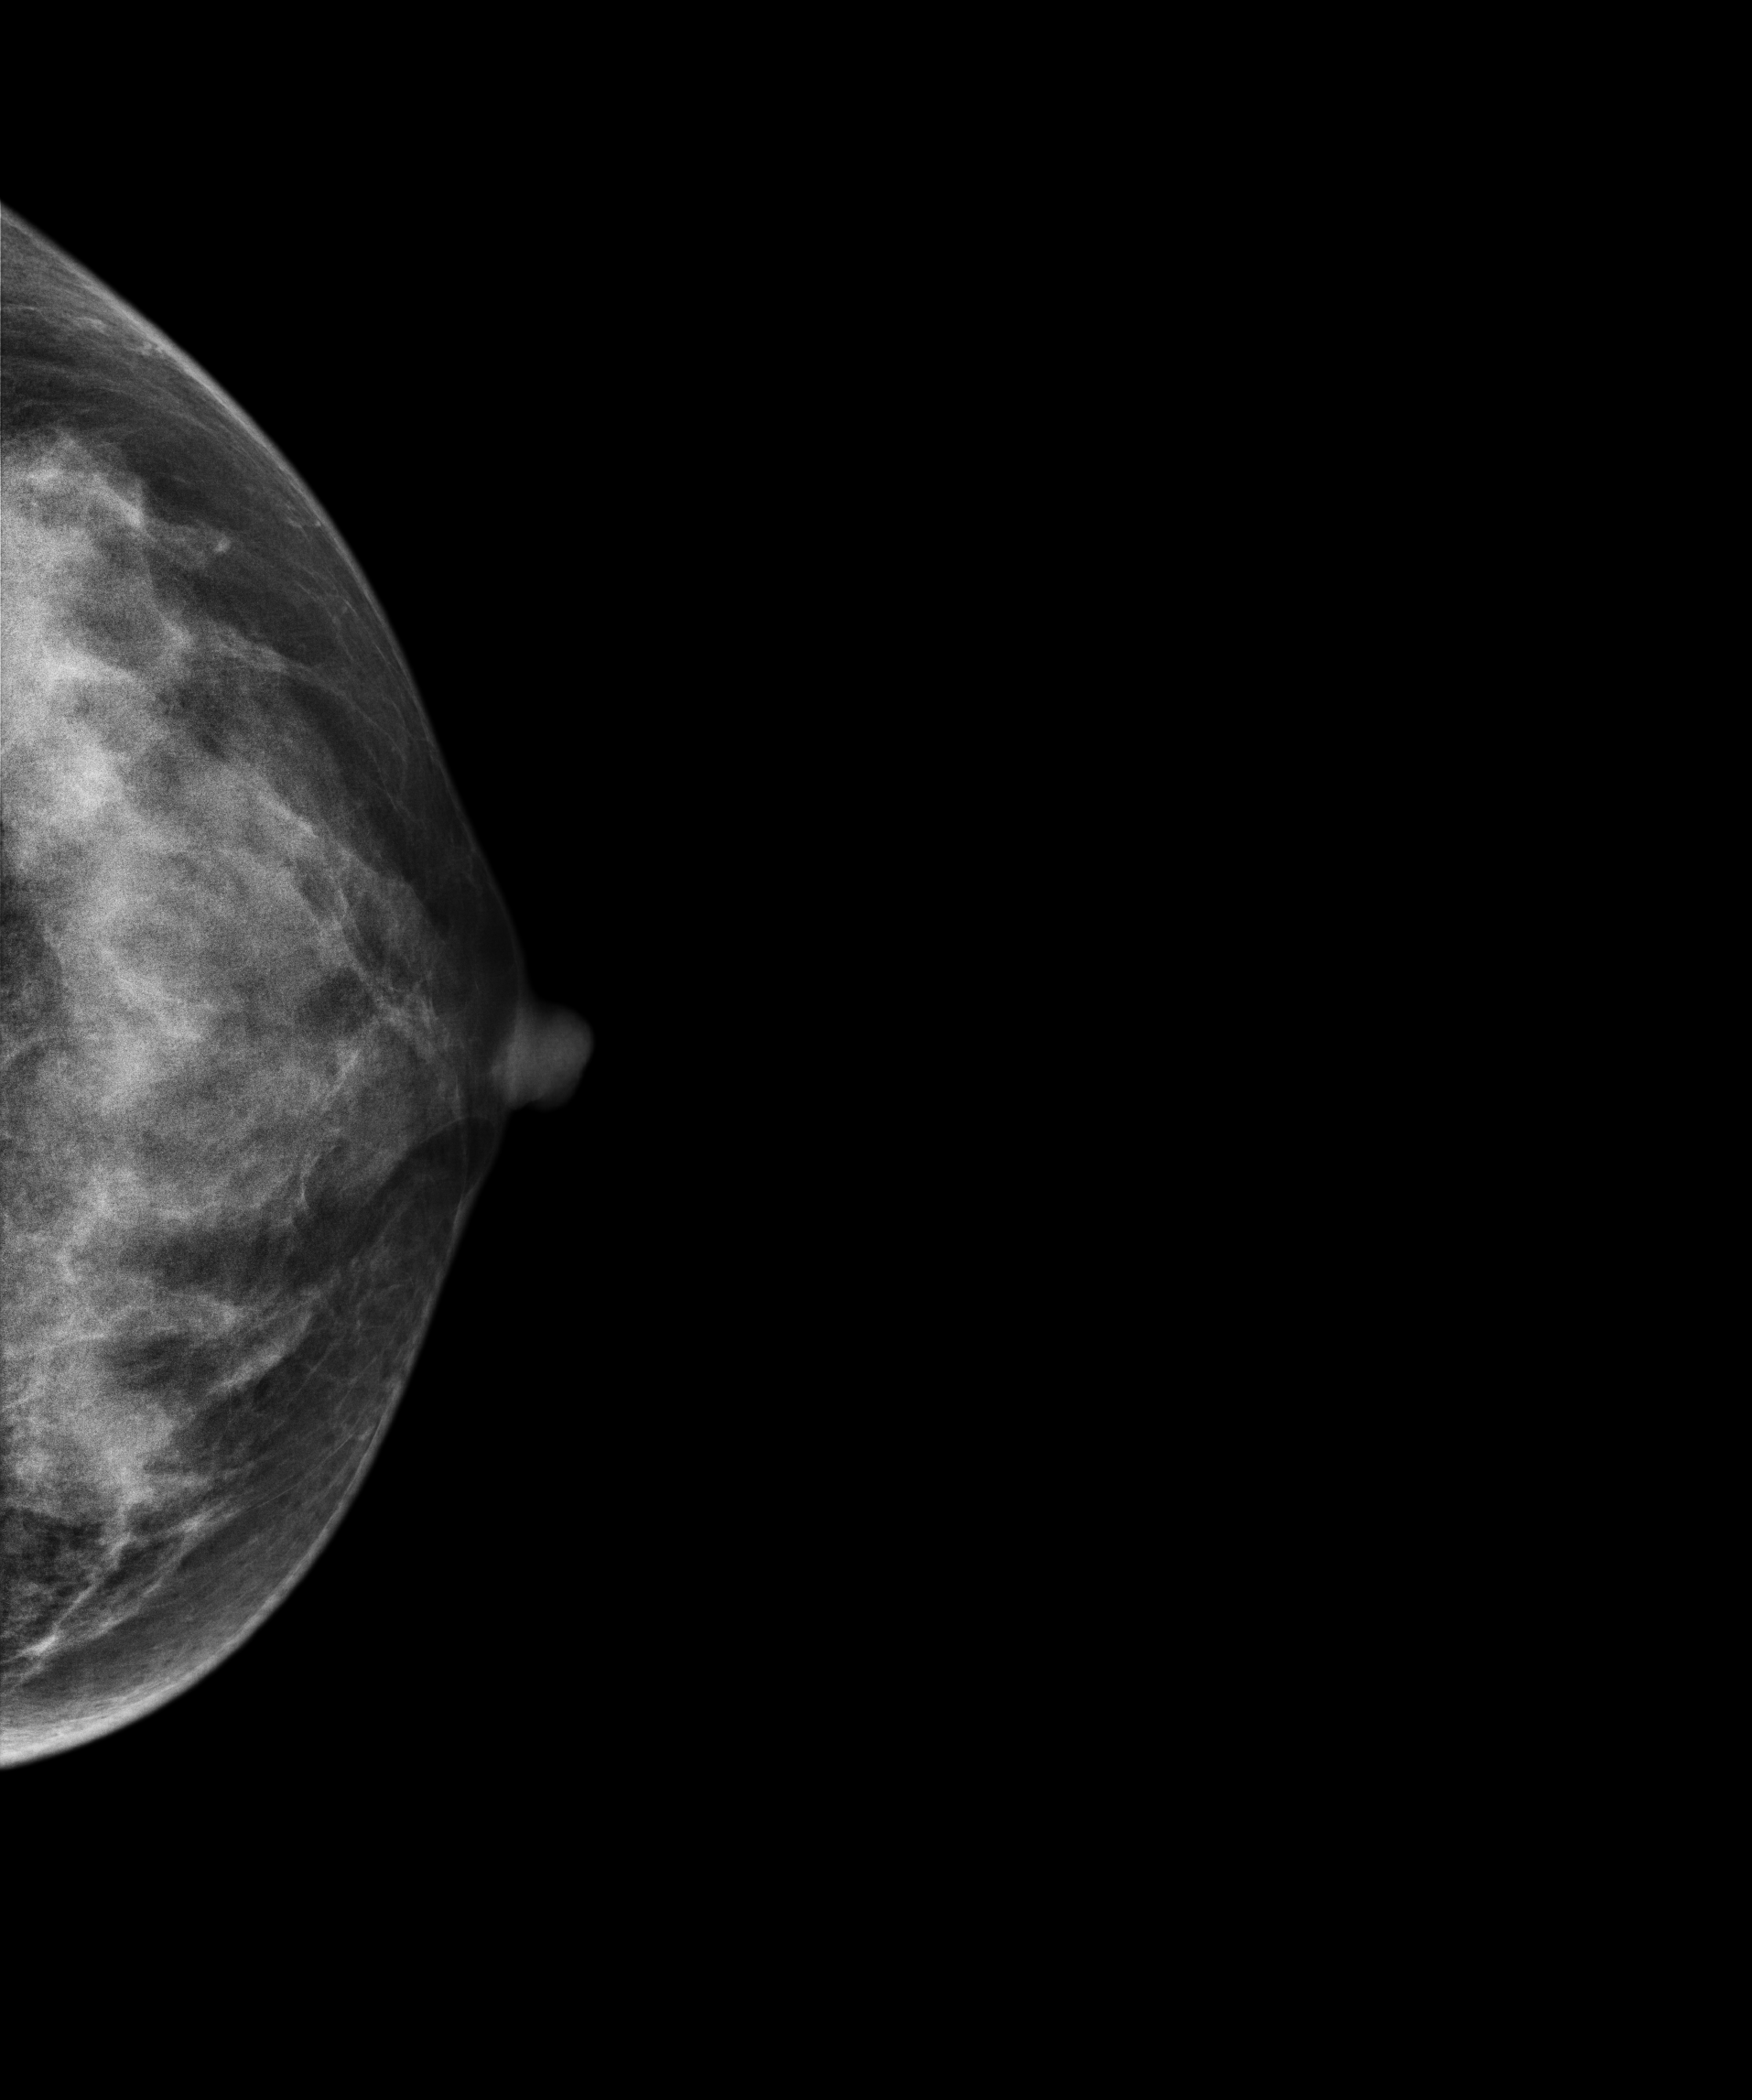
Left-breast mammogram, cranio-caudal. 30 y/o patient.
Contralateral breast — no documented abnormality on this side.